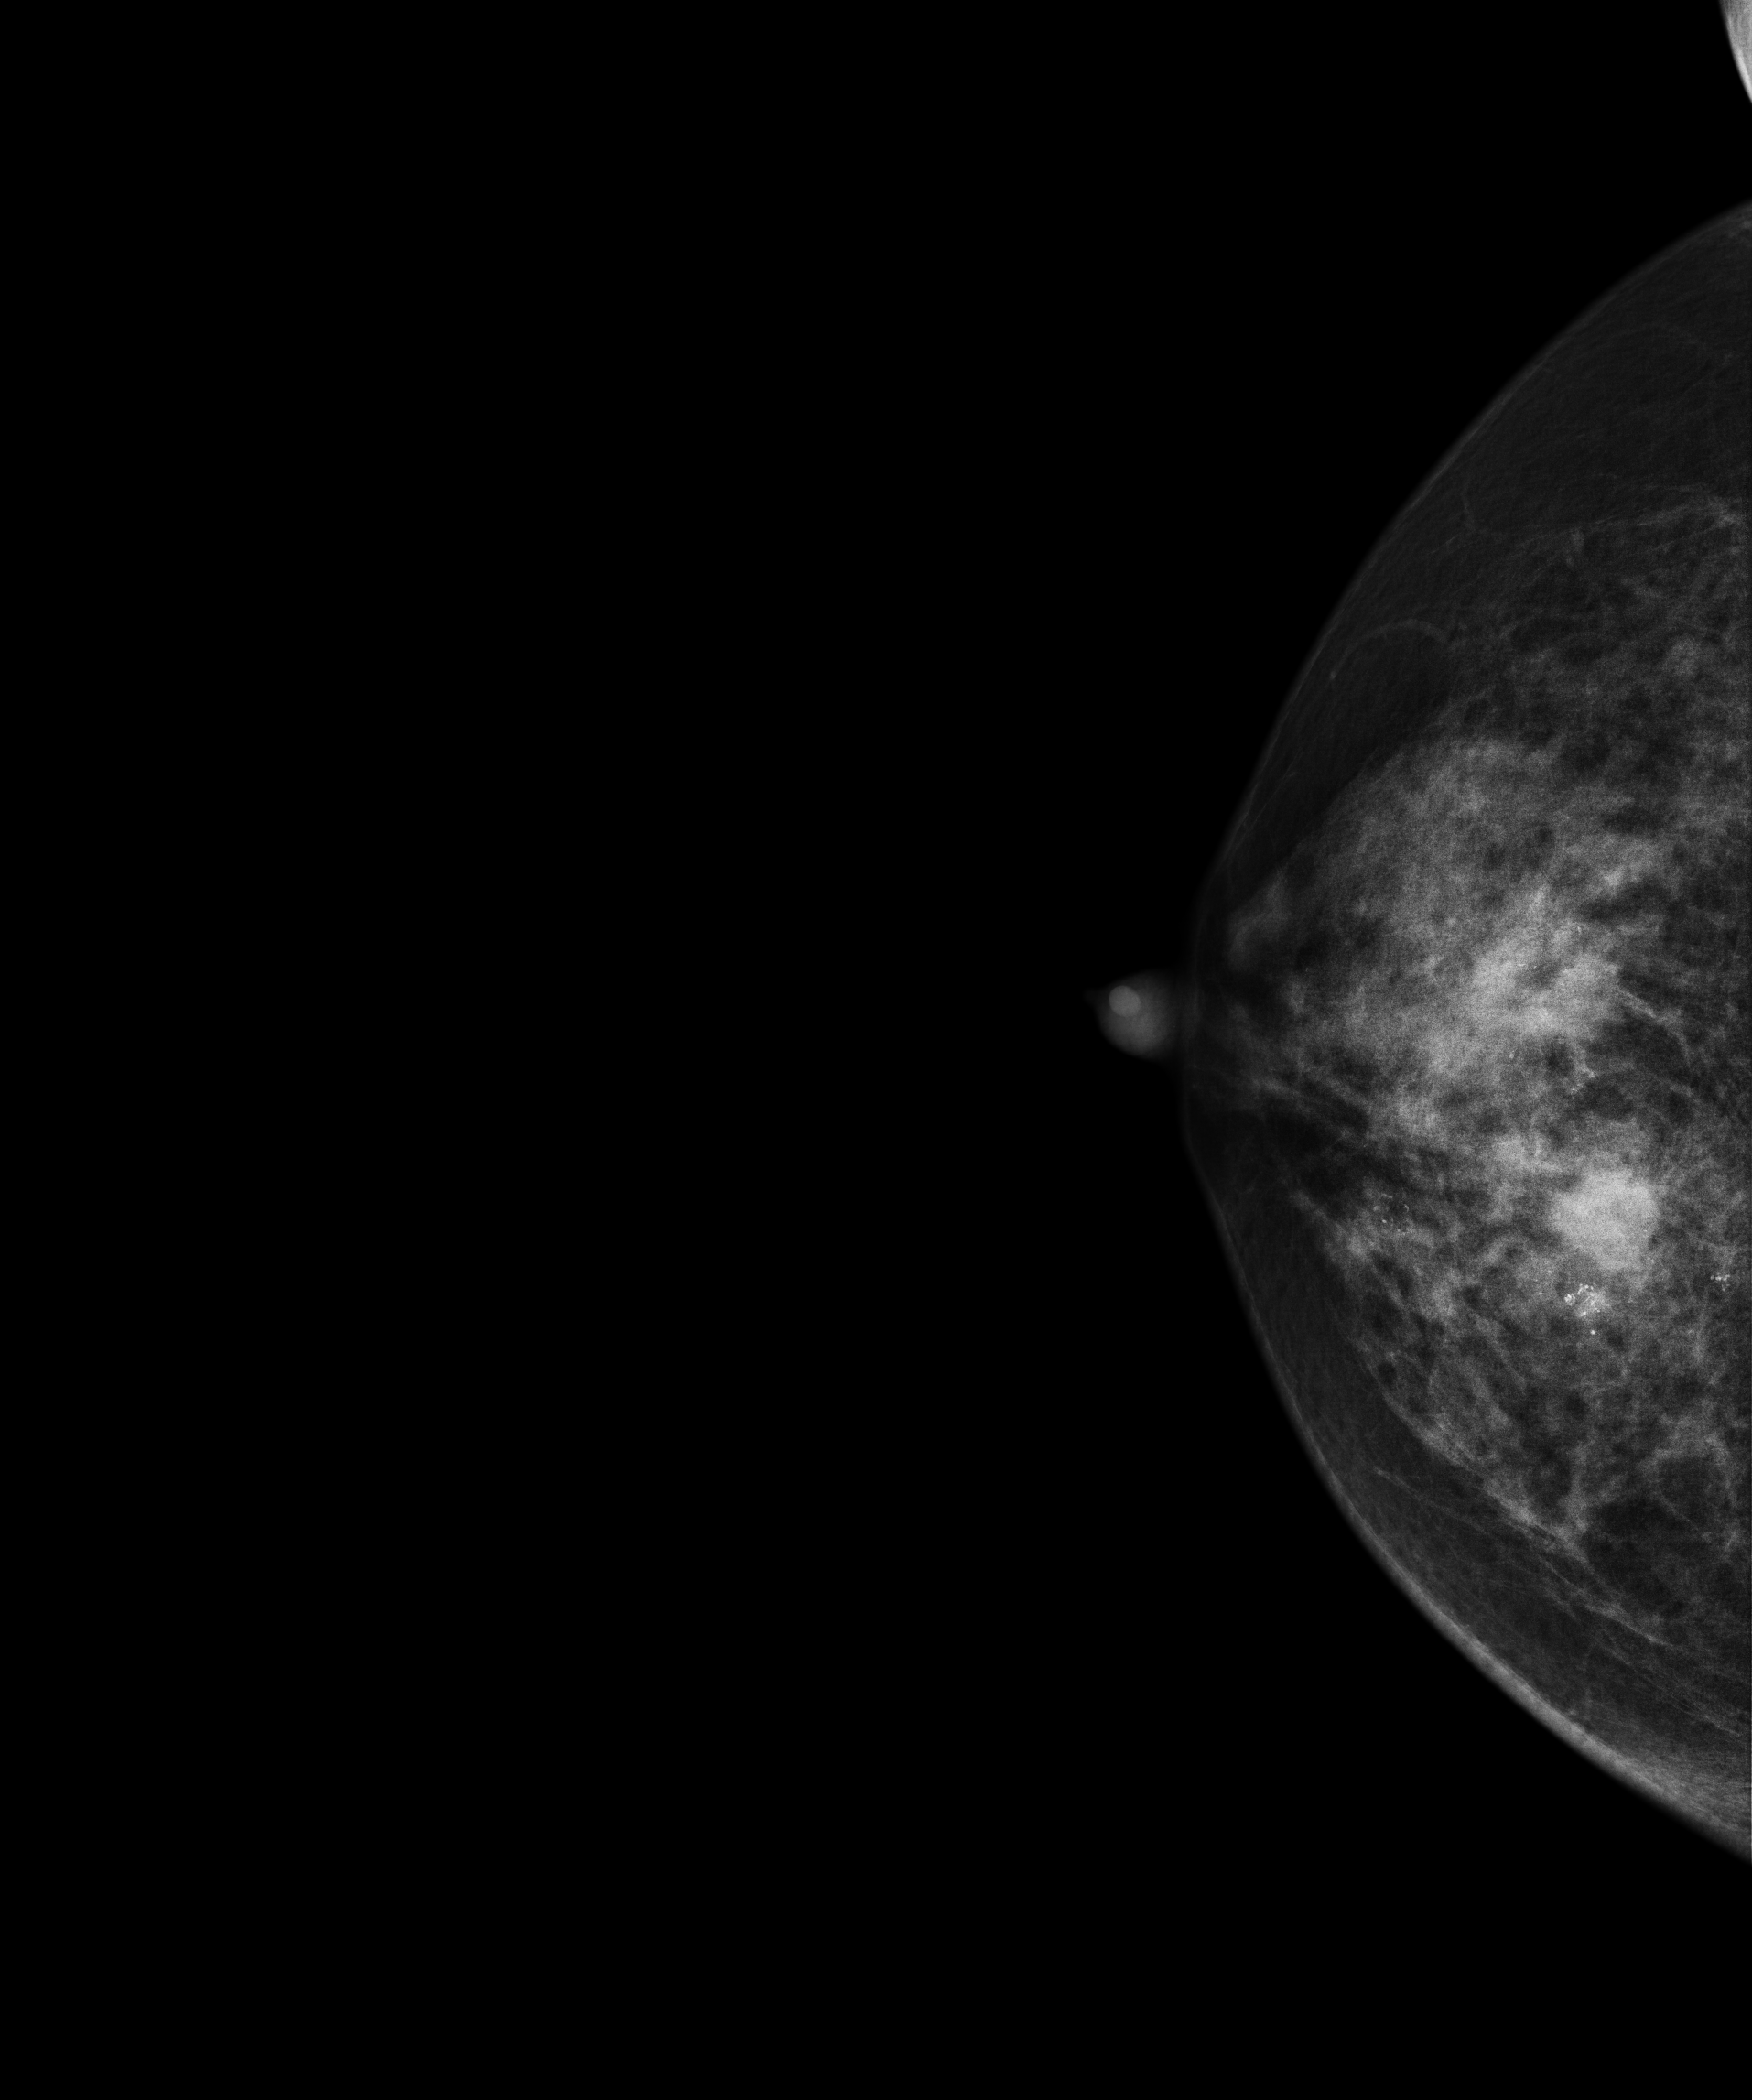
Mammogram, right breast, CC view. Patient age 56.
This breast has a mass and calcifications, histologically confirmed malignant. Molecular subtype: HER2-enriched.